CC mammogram of the left breast. 32 y/o patient.
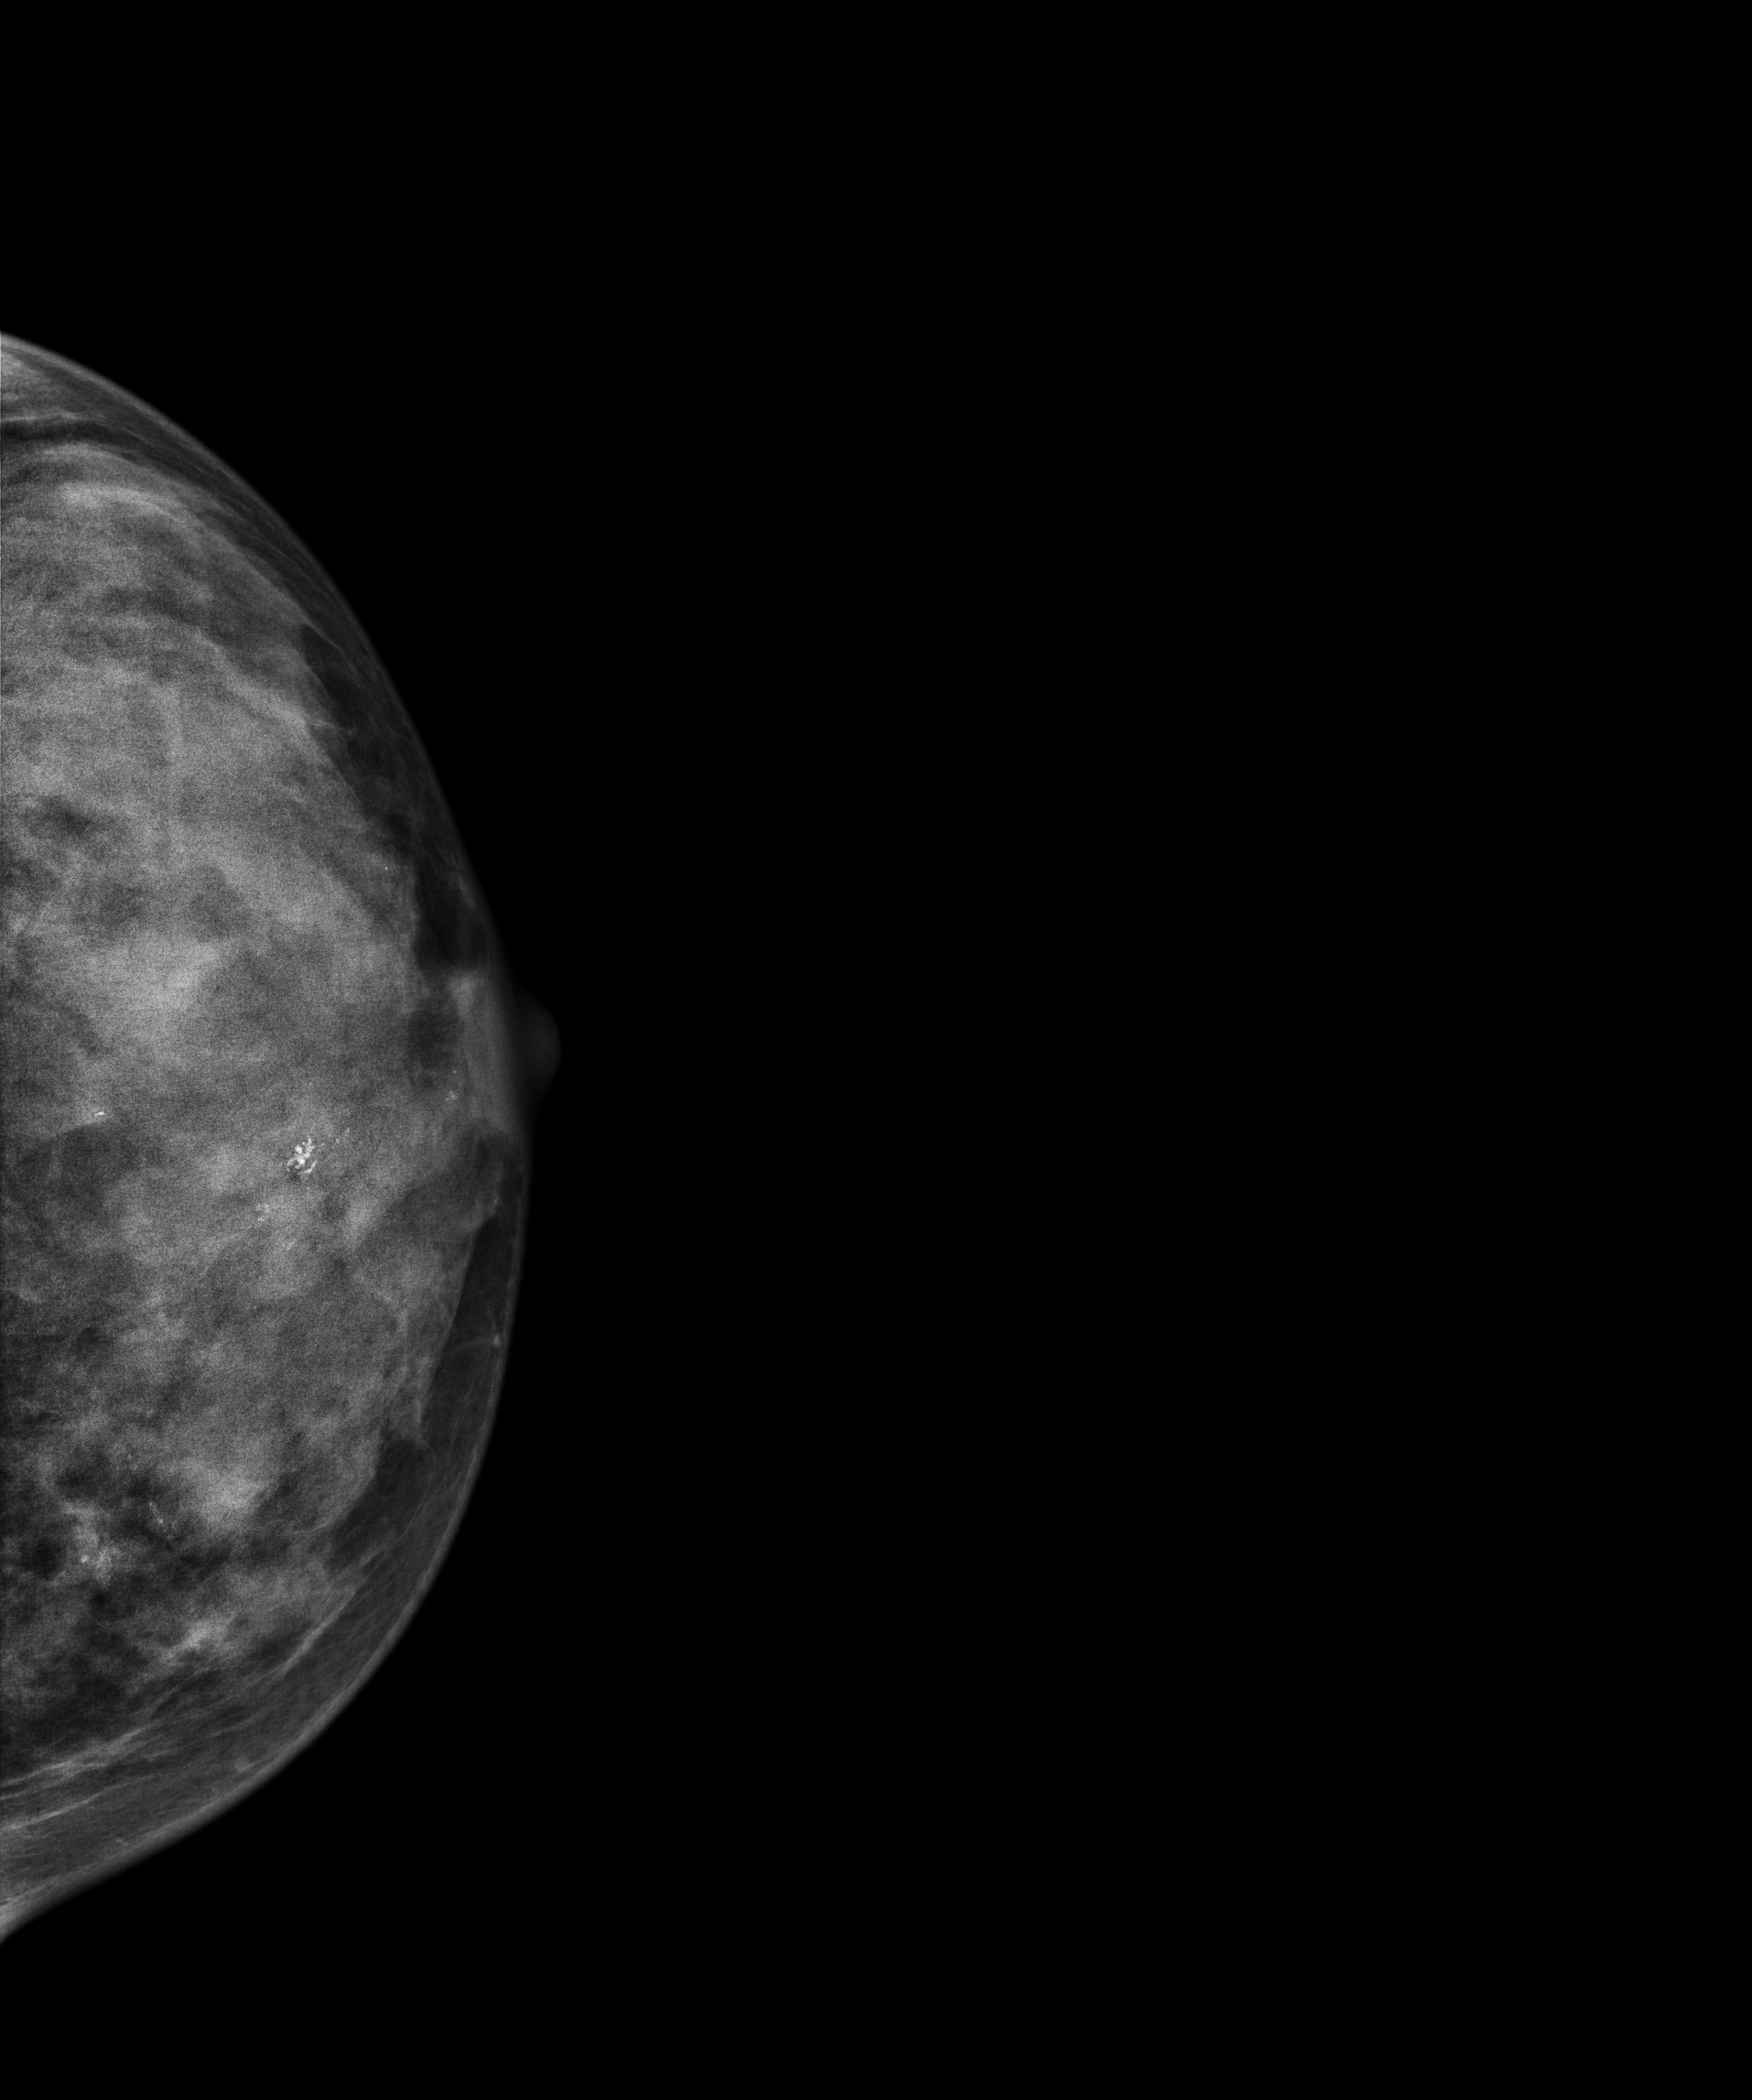
This breast has calcifications, histologically confirmed malignant.